Left-breast mammogram, MLO. 53-year-old patient.
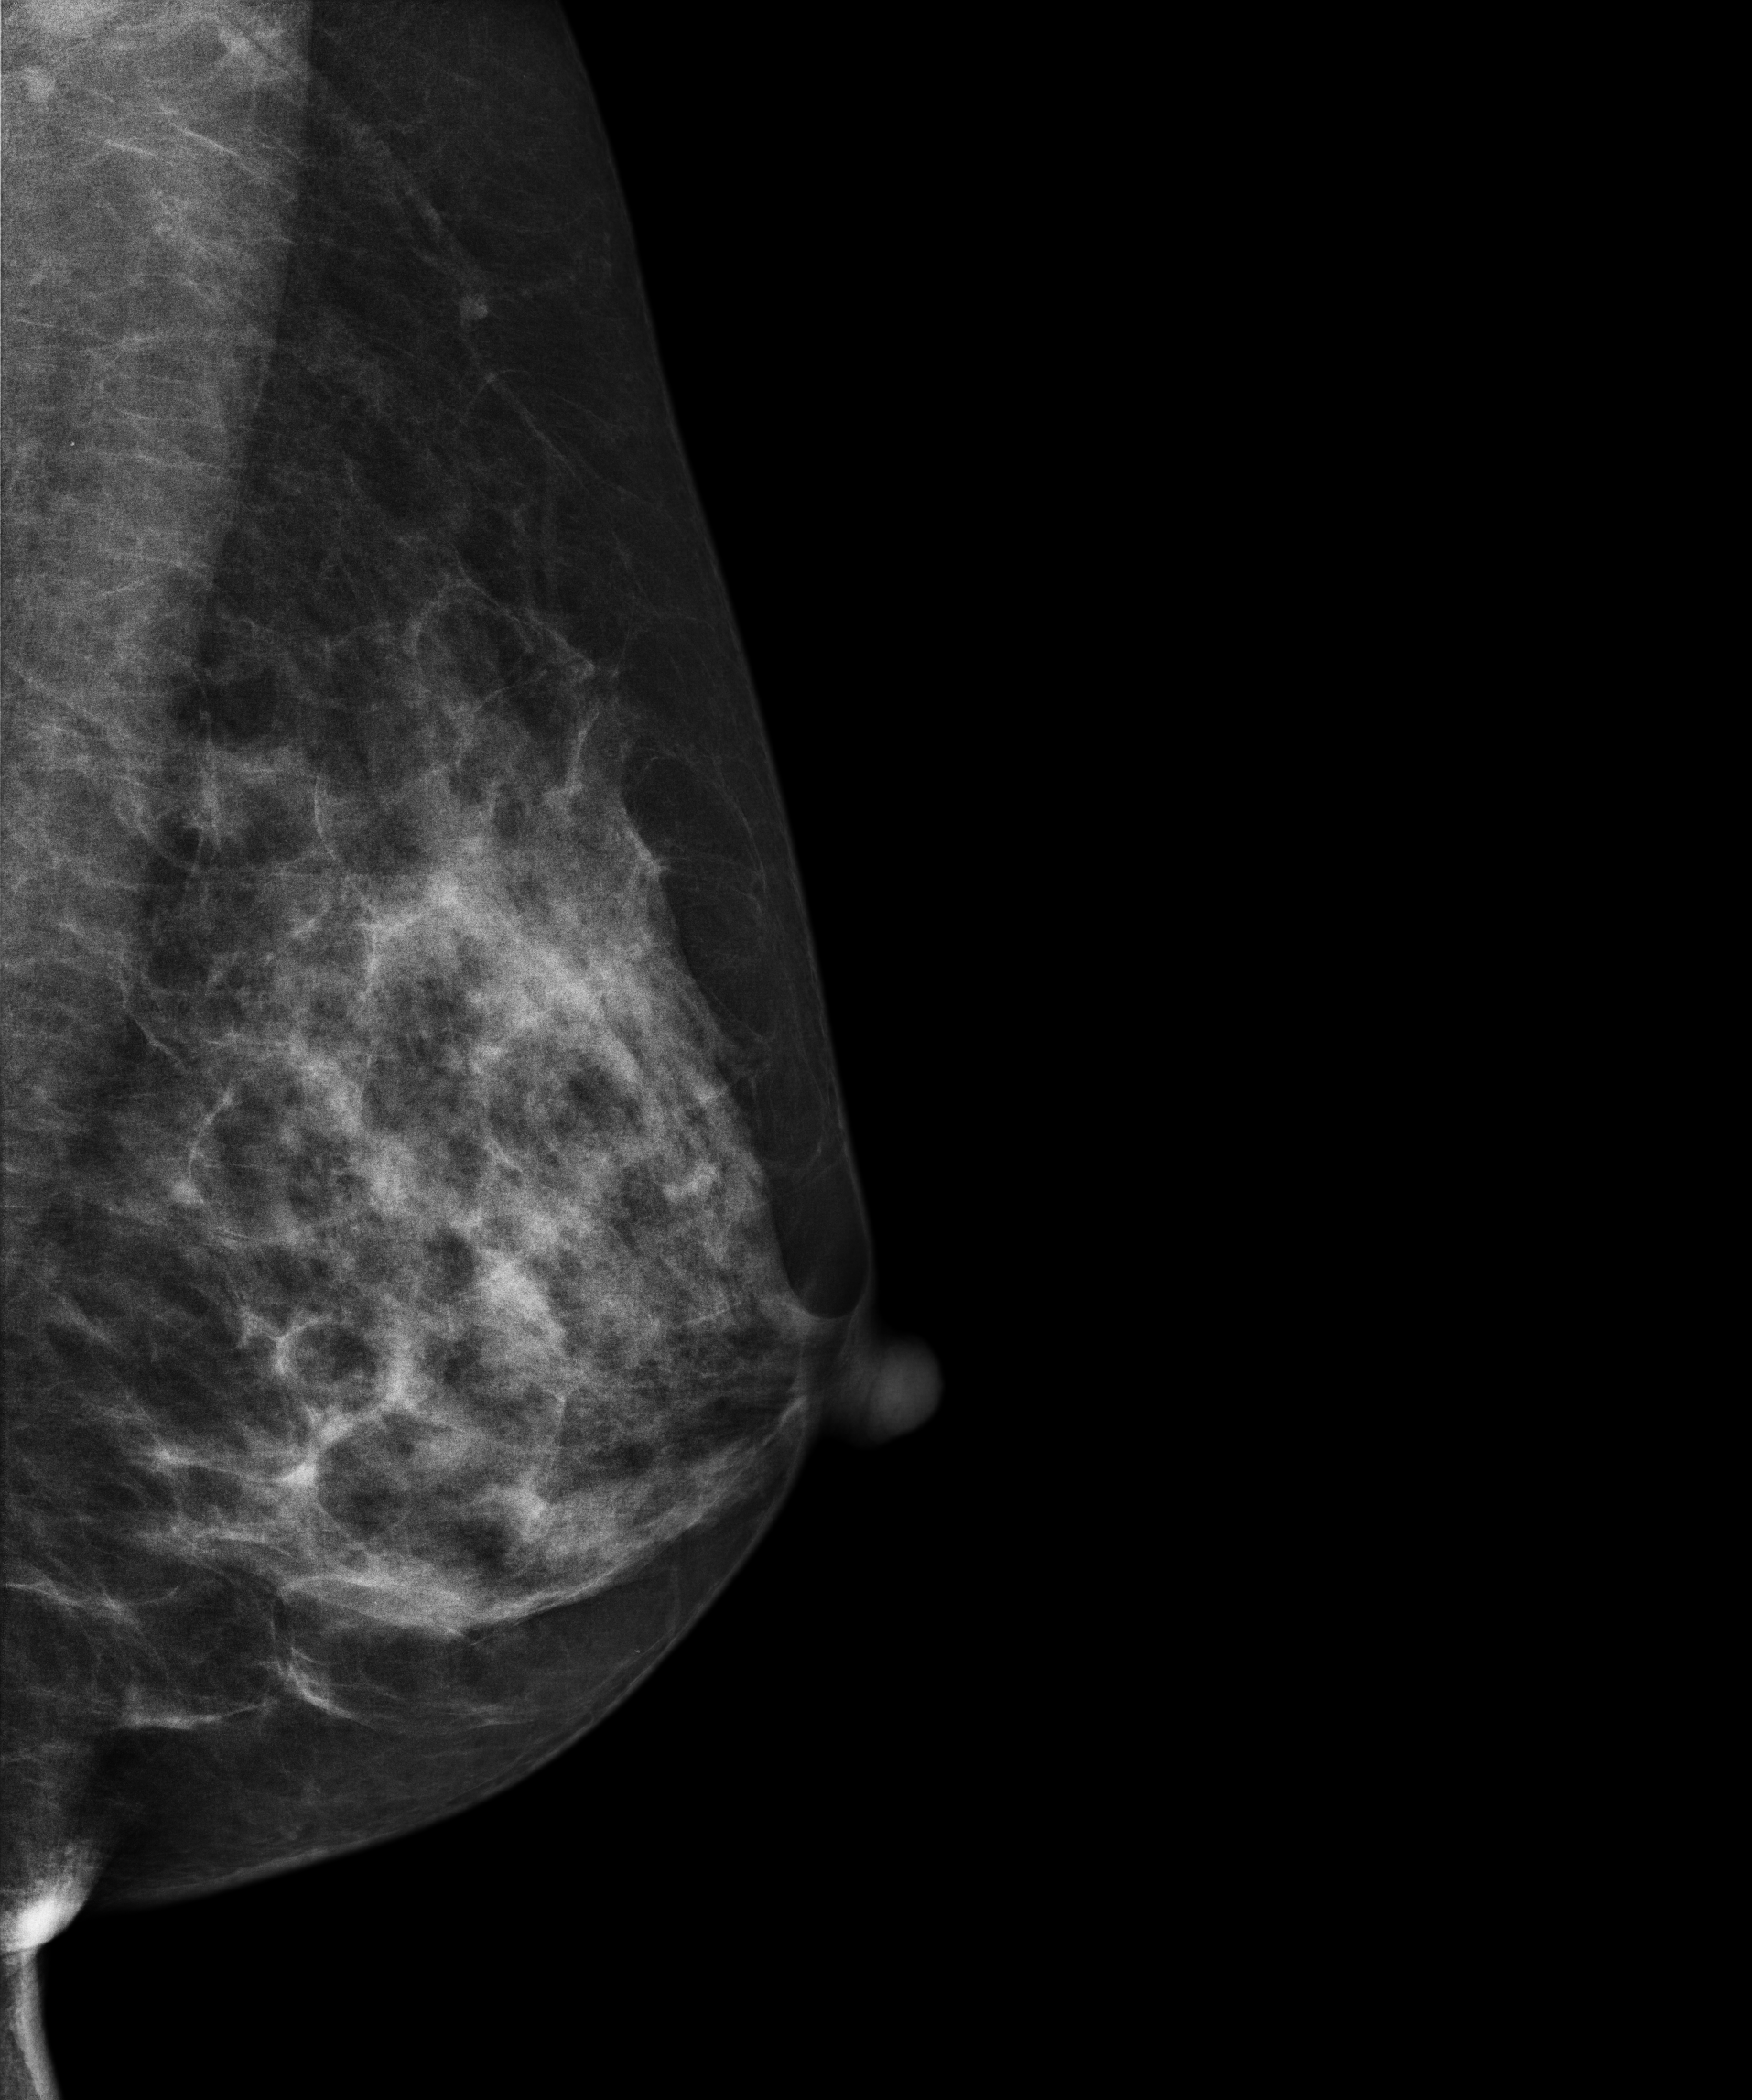
Contralateral breast — no documented abnormality on this side.